Right-breast mammogram, CC. Patient age 43.
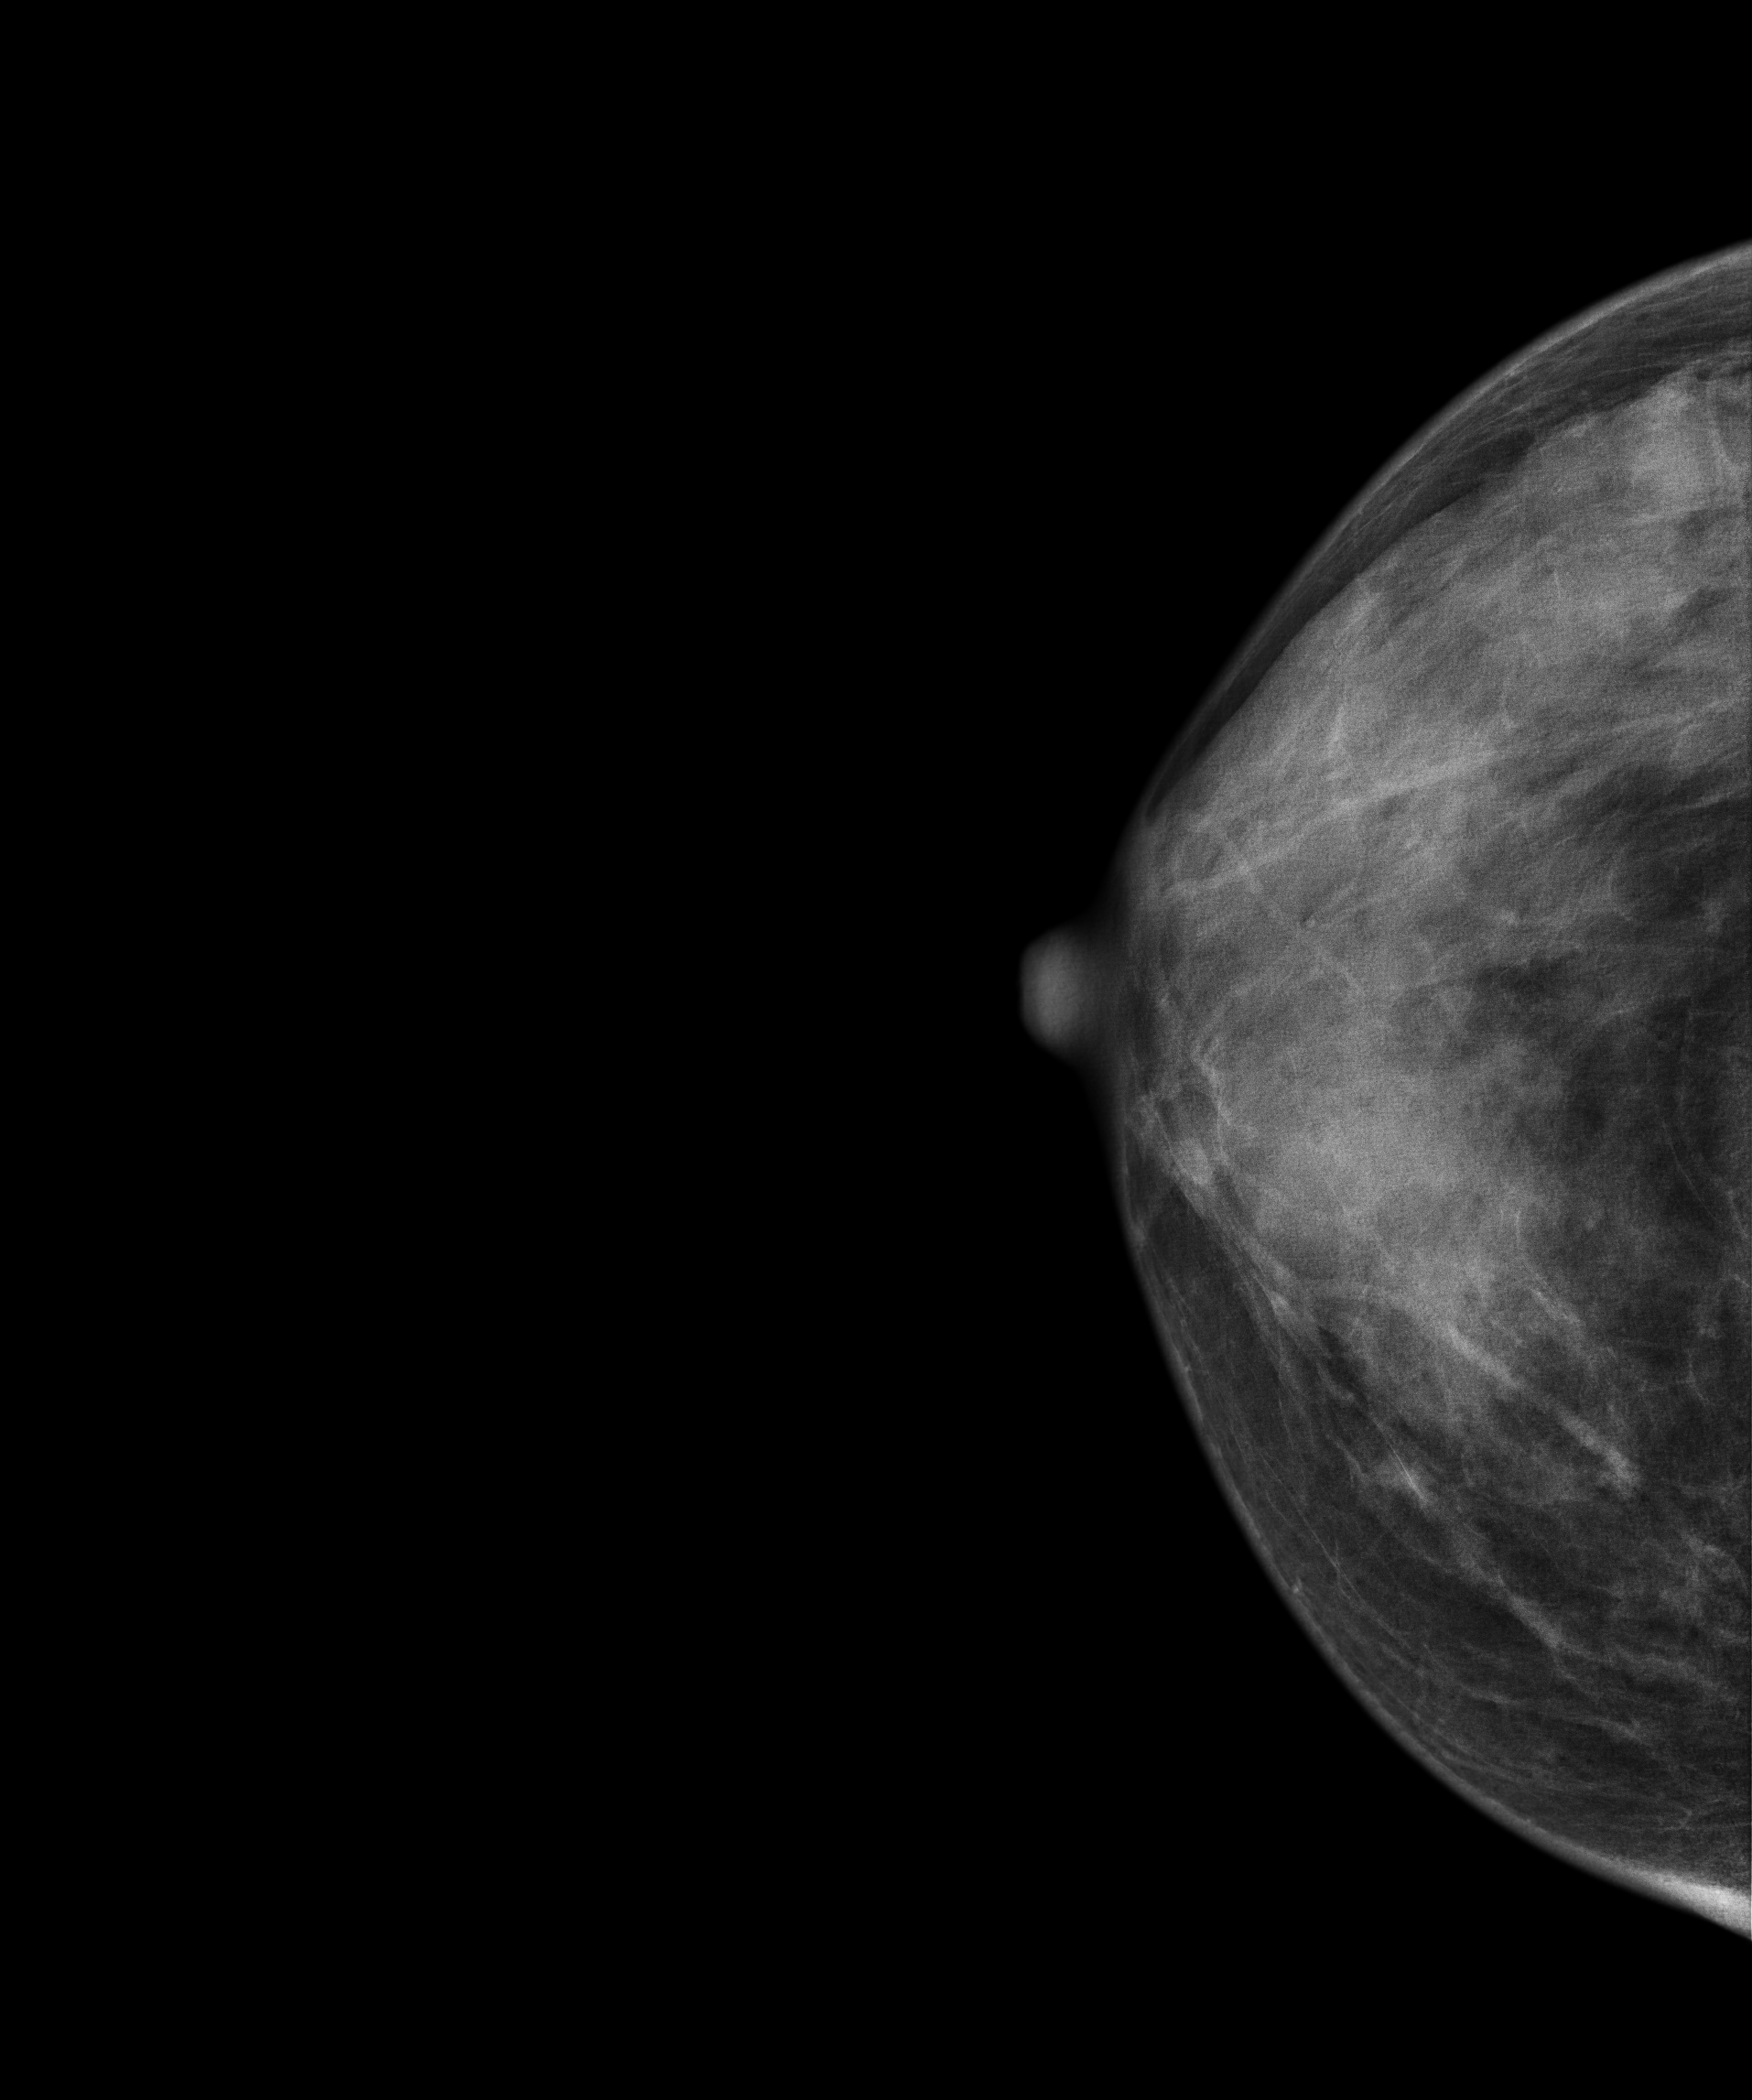
This breast has a mass, pathology-confirmed malignant.